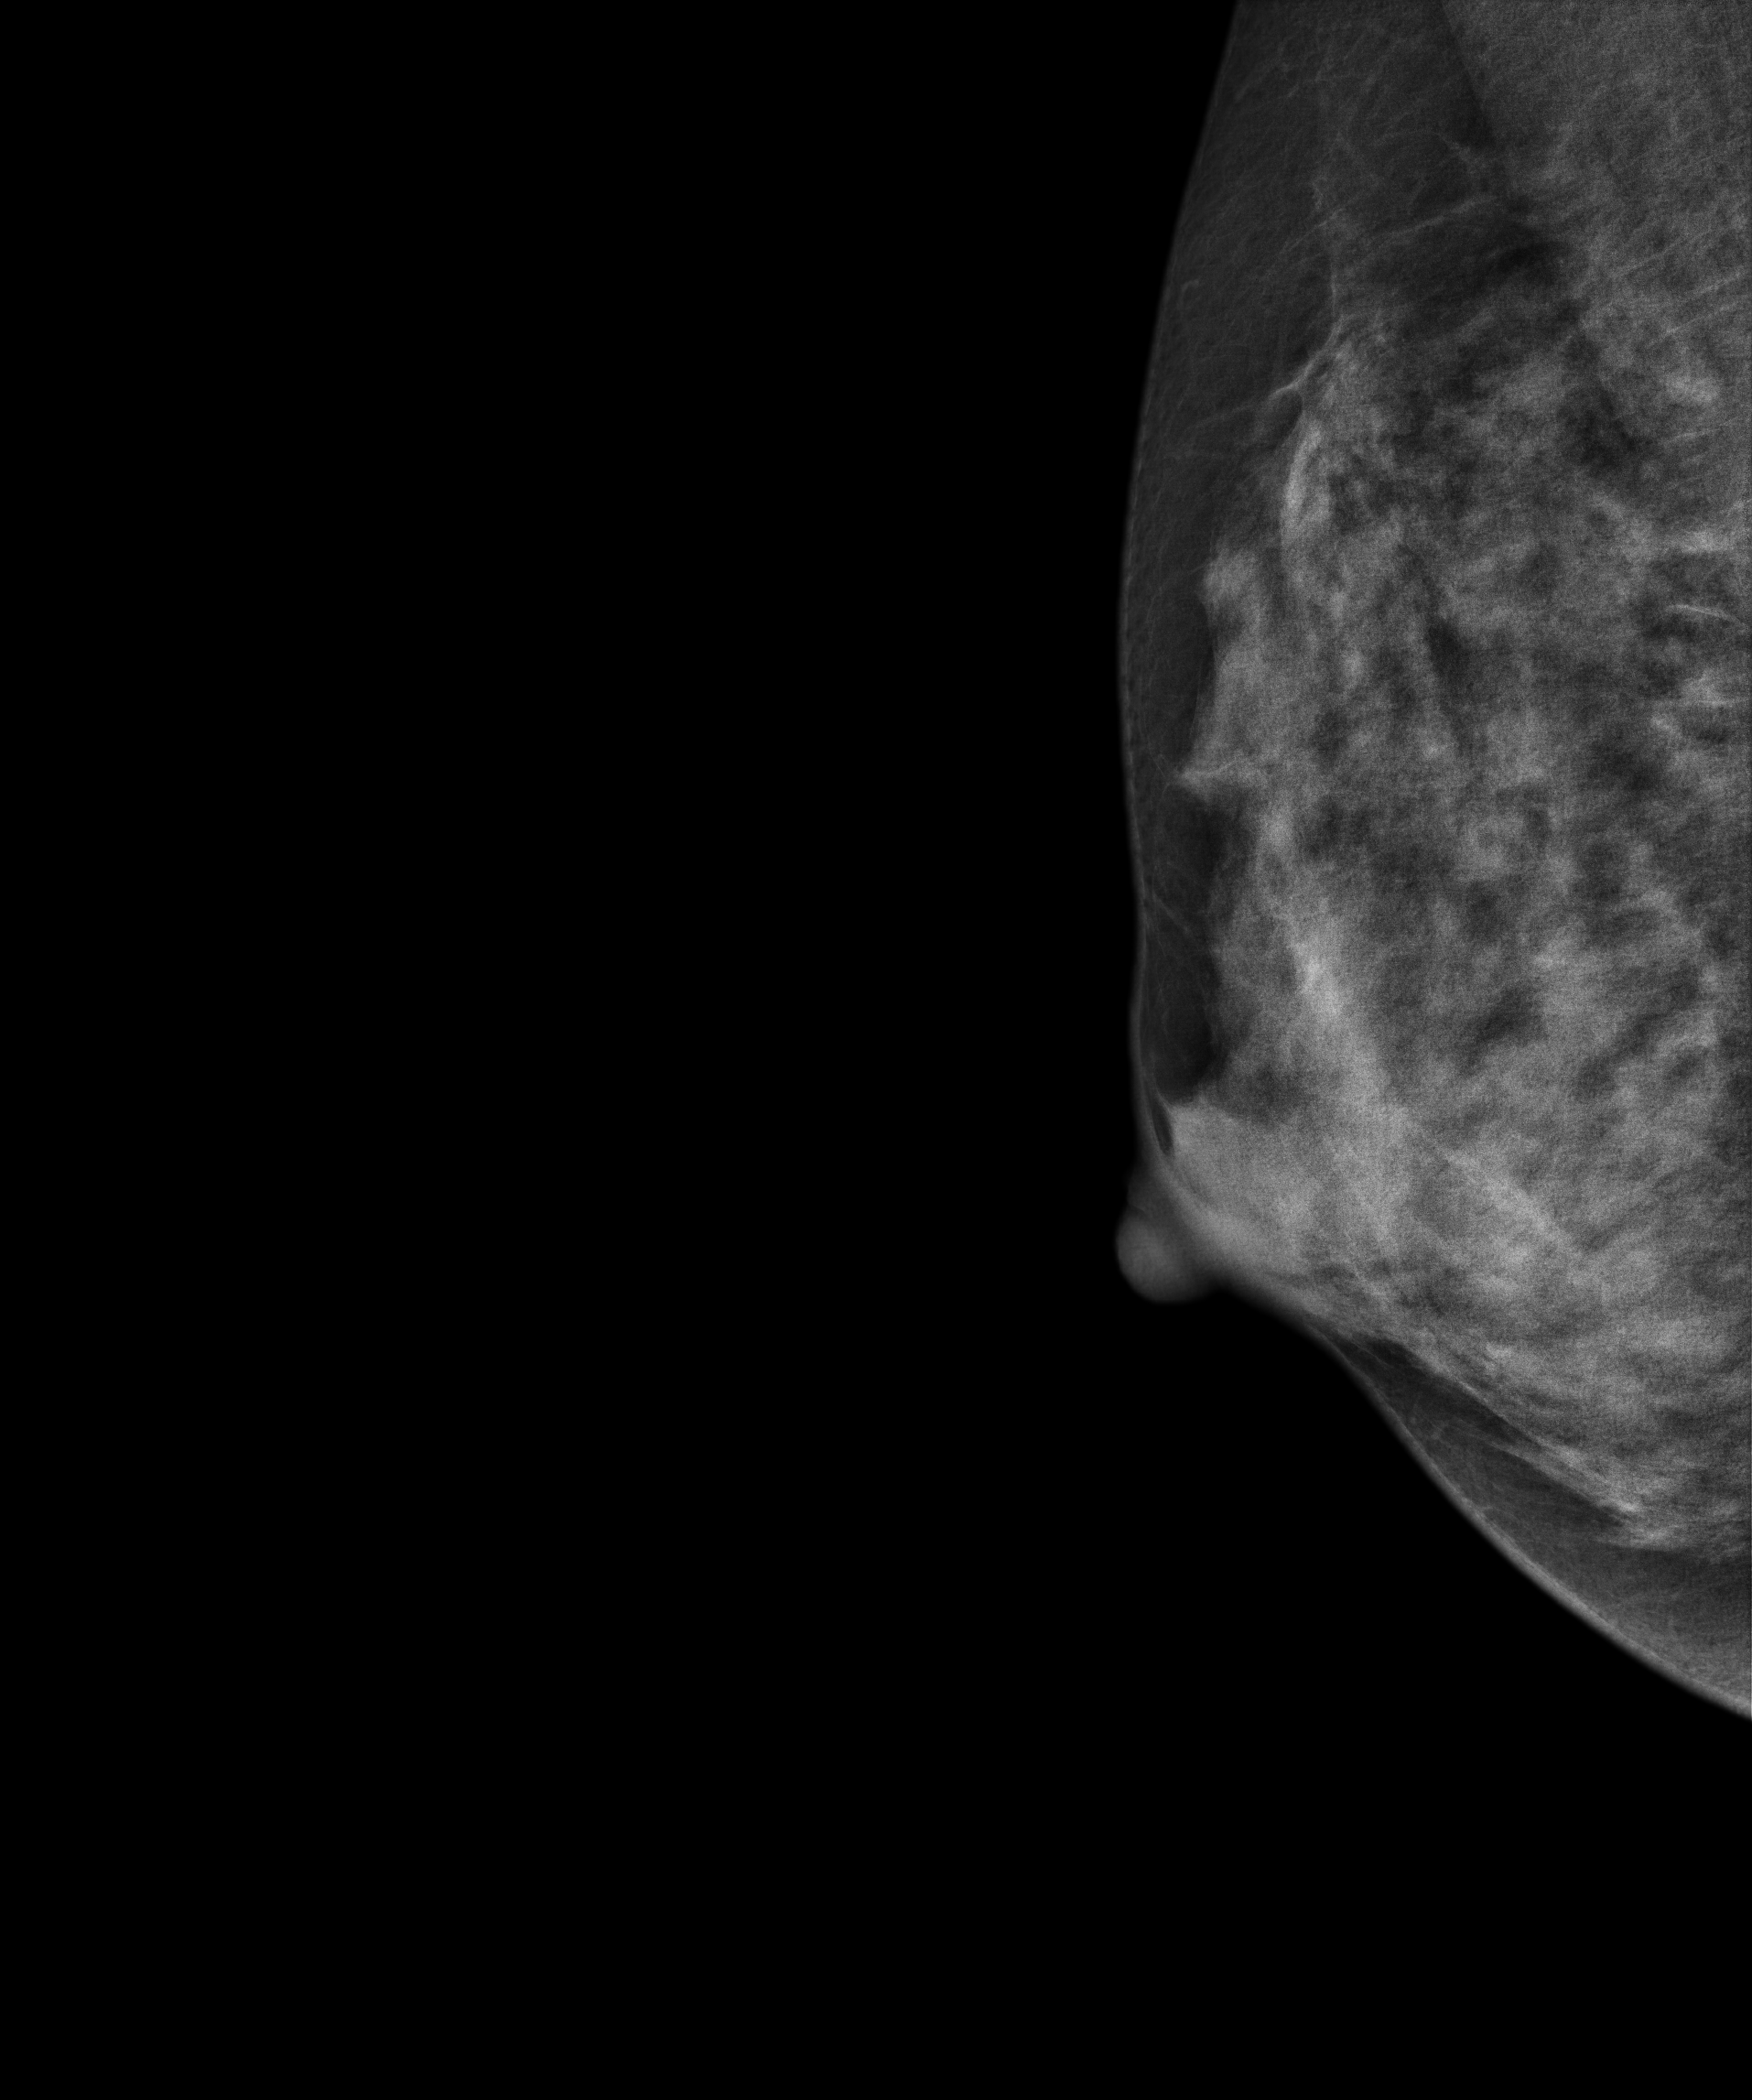
Digital mammography. Right breast, medio-lateral oblique projection. Patient age 32.
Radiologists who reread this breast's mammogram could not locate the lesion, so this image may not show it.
This breast has a mass, histologically confirmed benign.